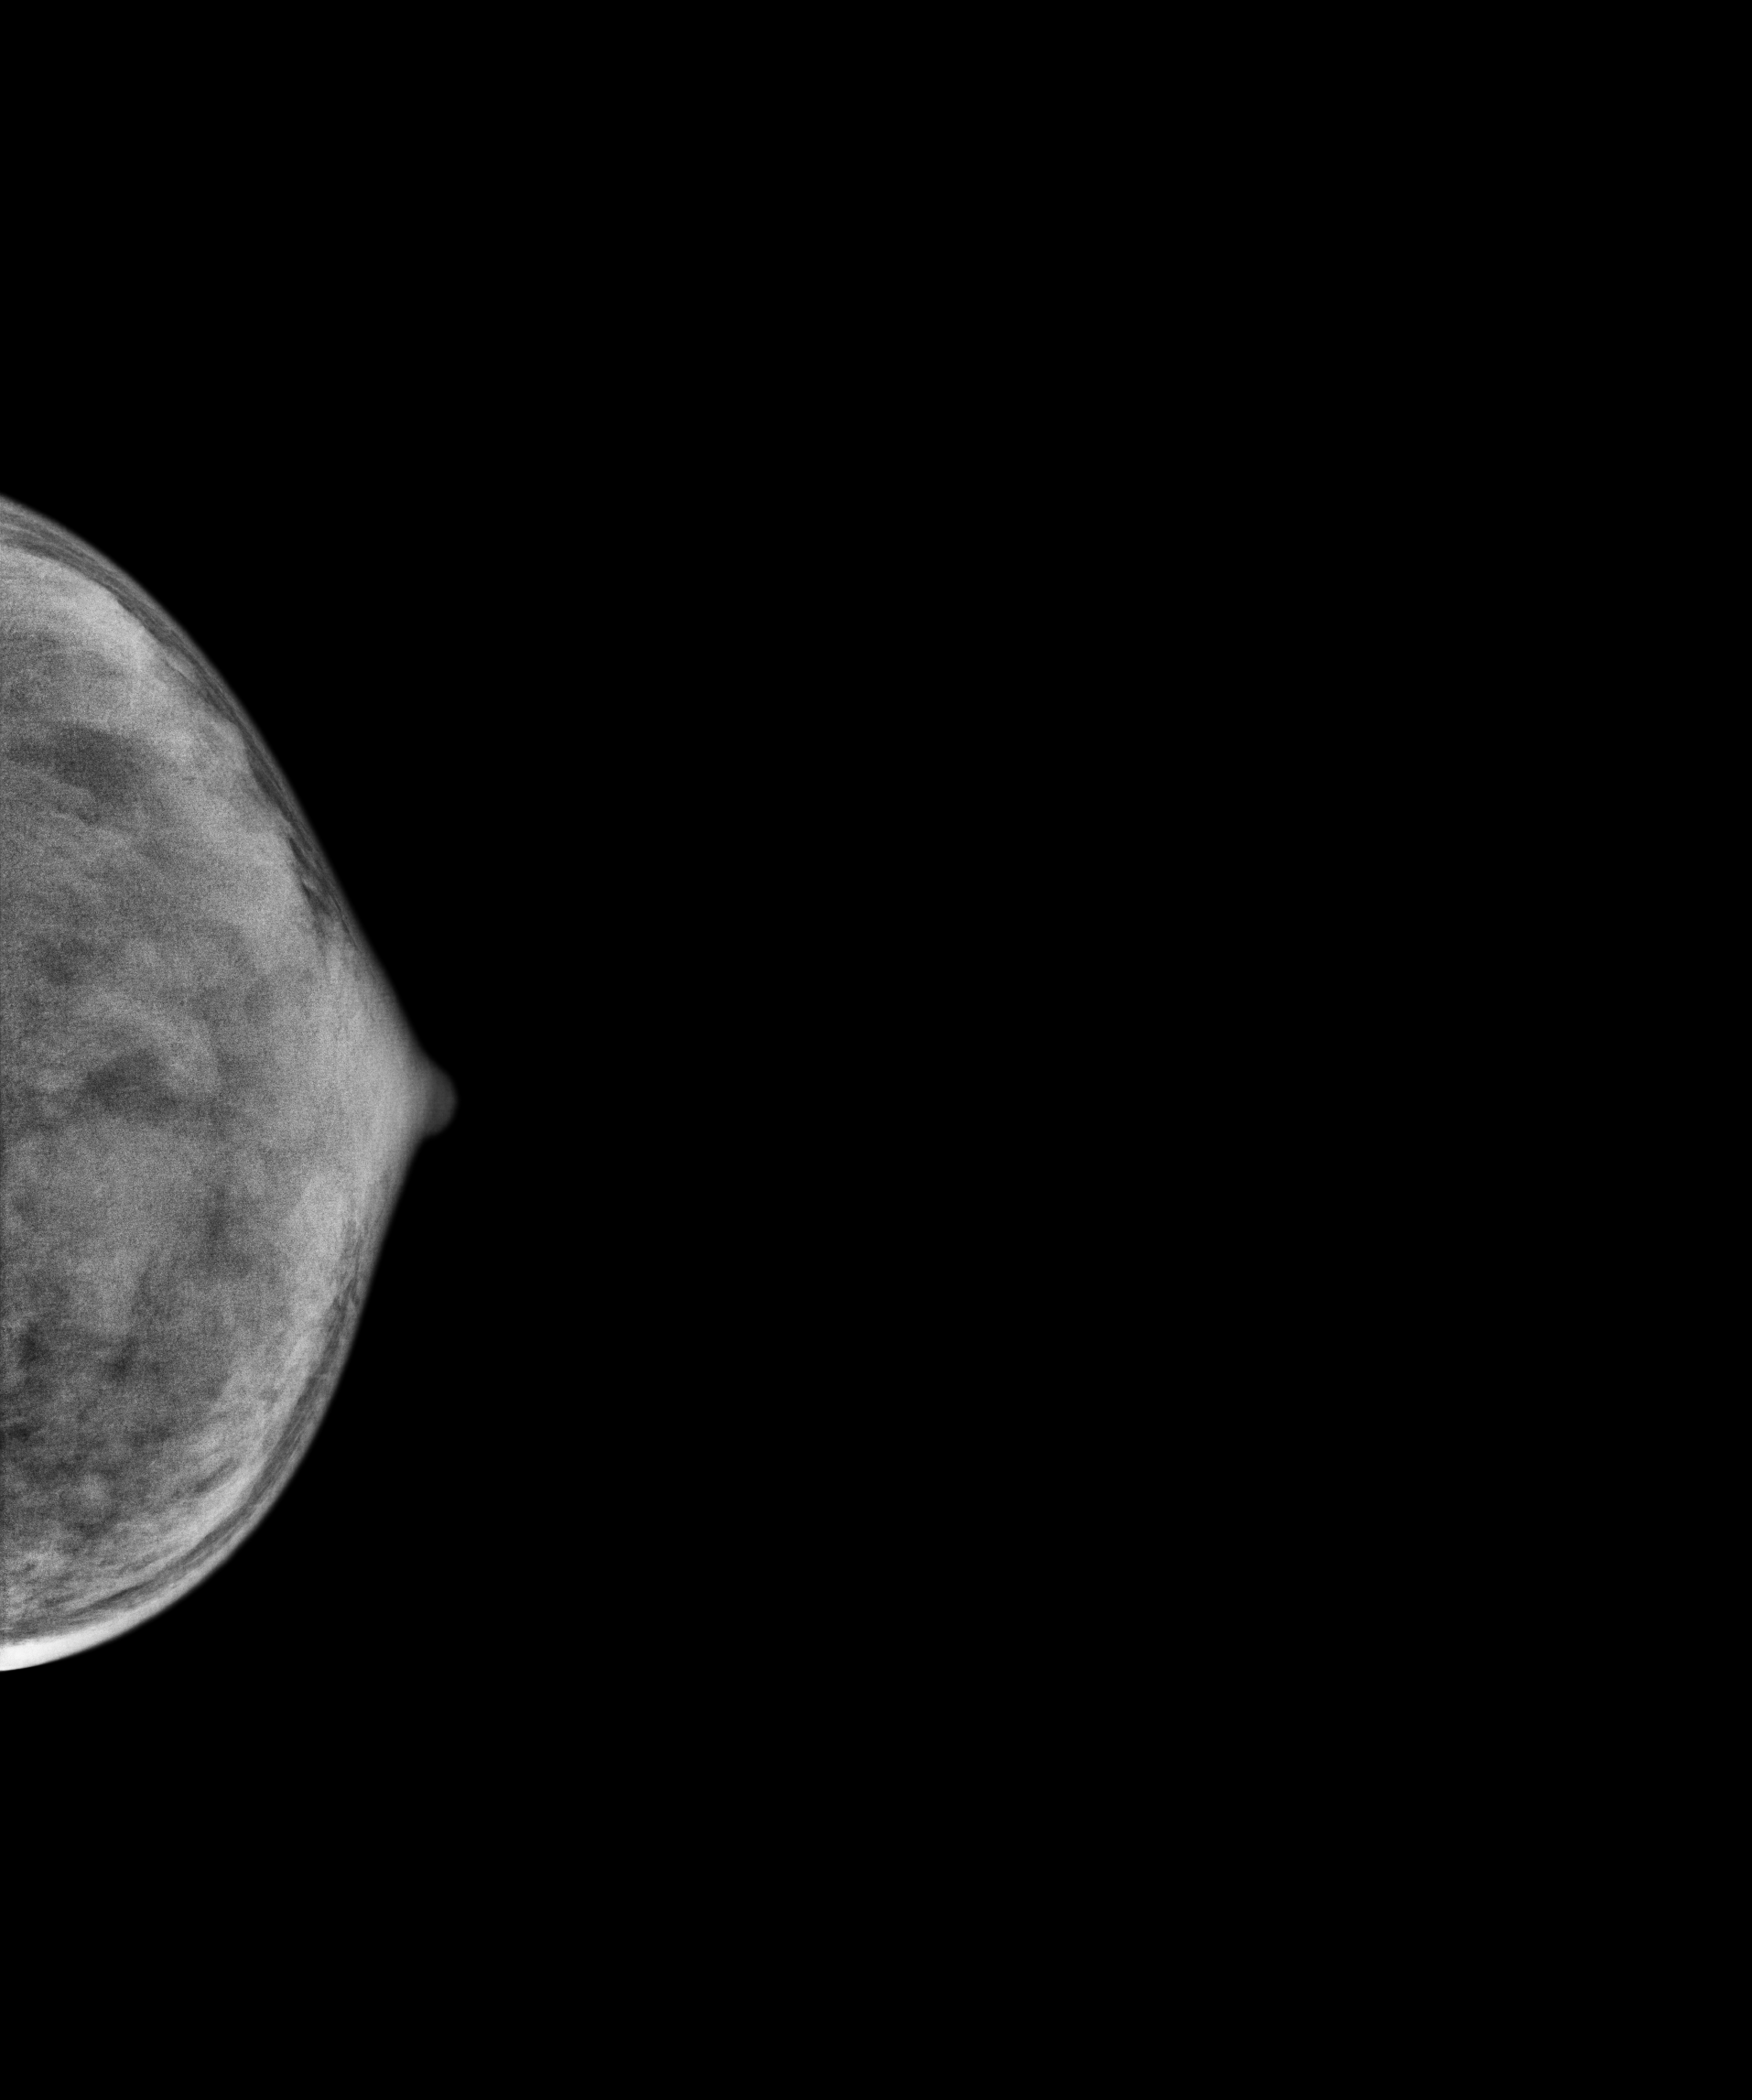
Digital mammography. Left breast, CC projection. Patient age 19.
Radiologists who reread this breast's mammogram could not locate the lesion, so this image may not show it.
This breast has a mass, pathology-confirmed benign.